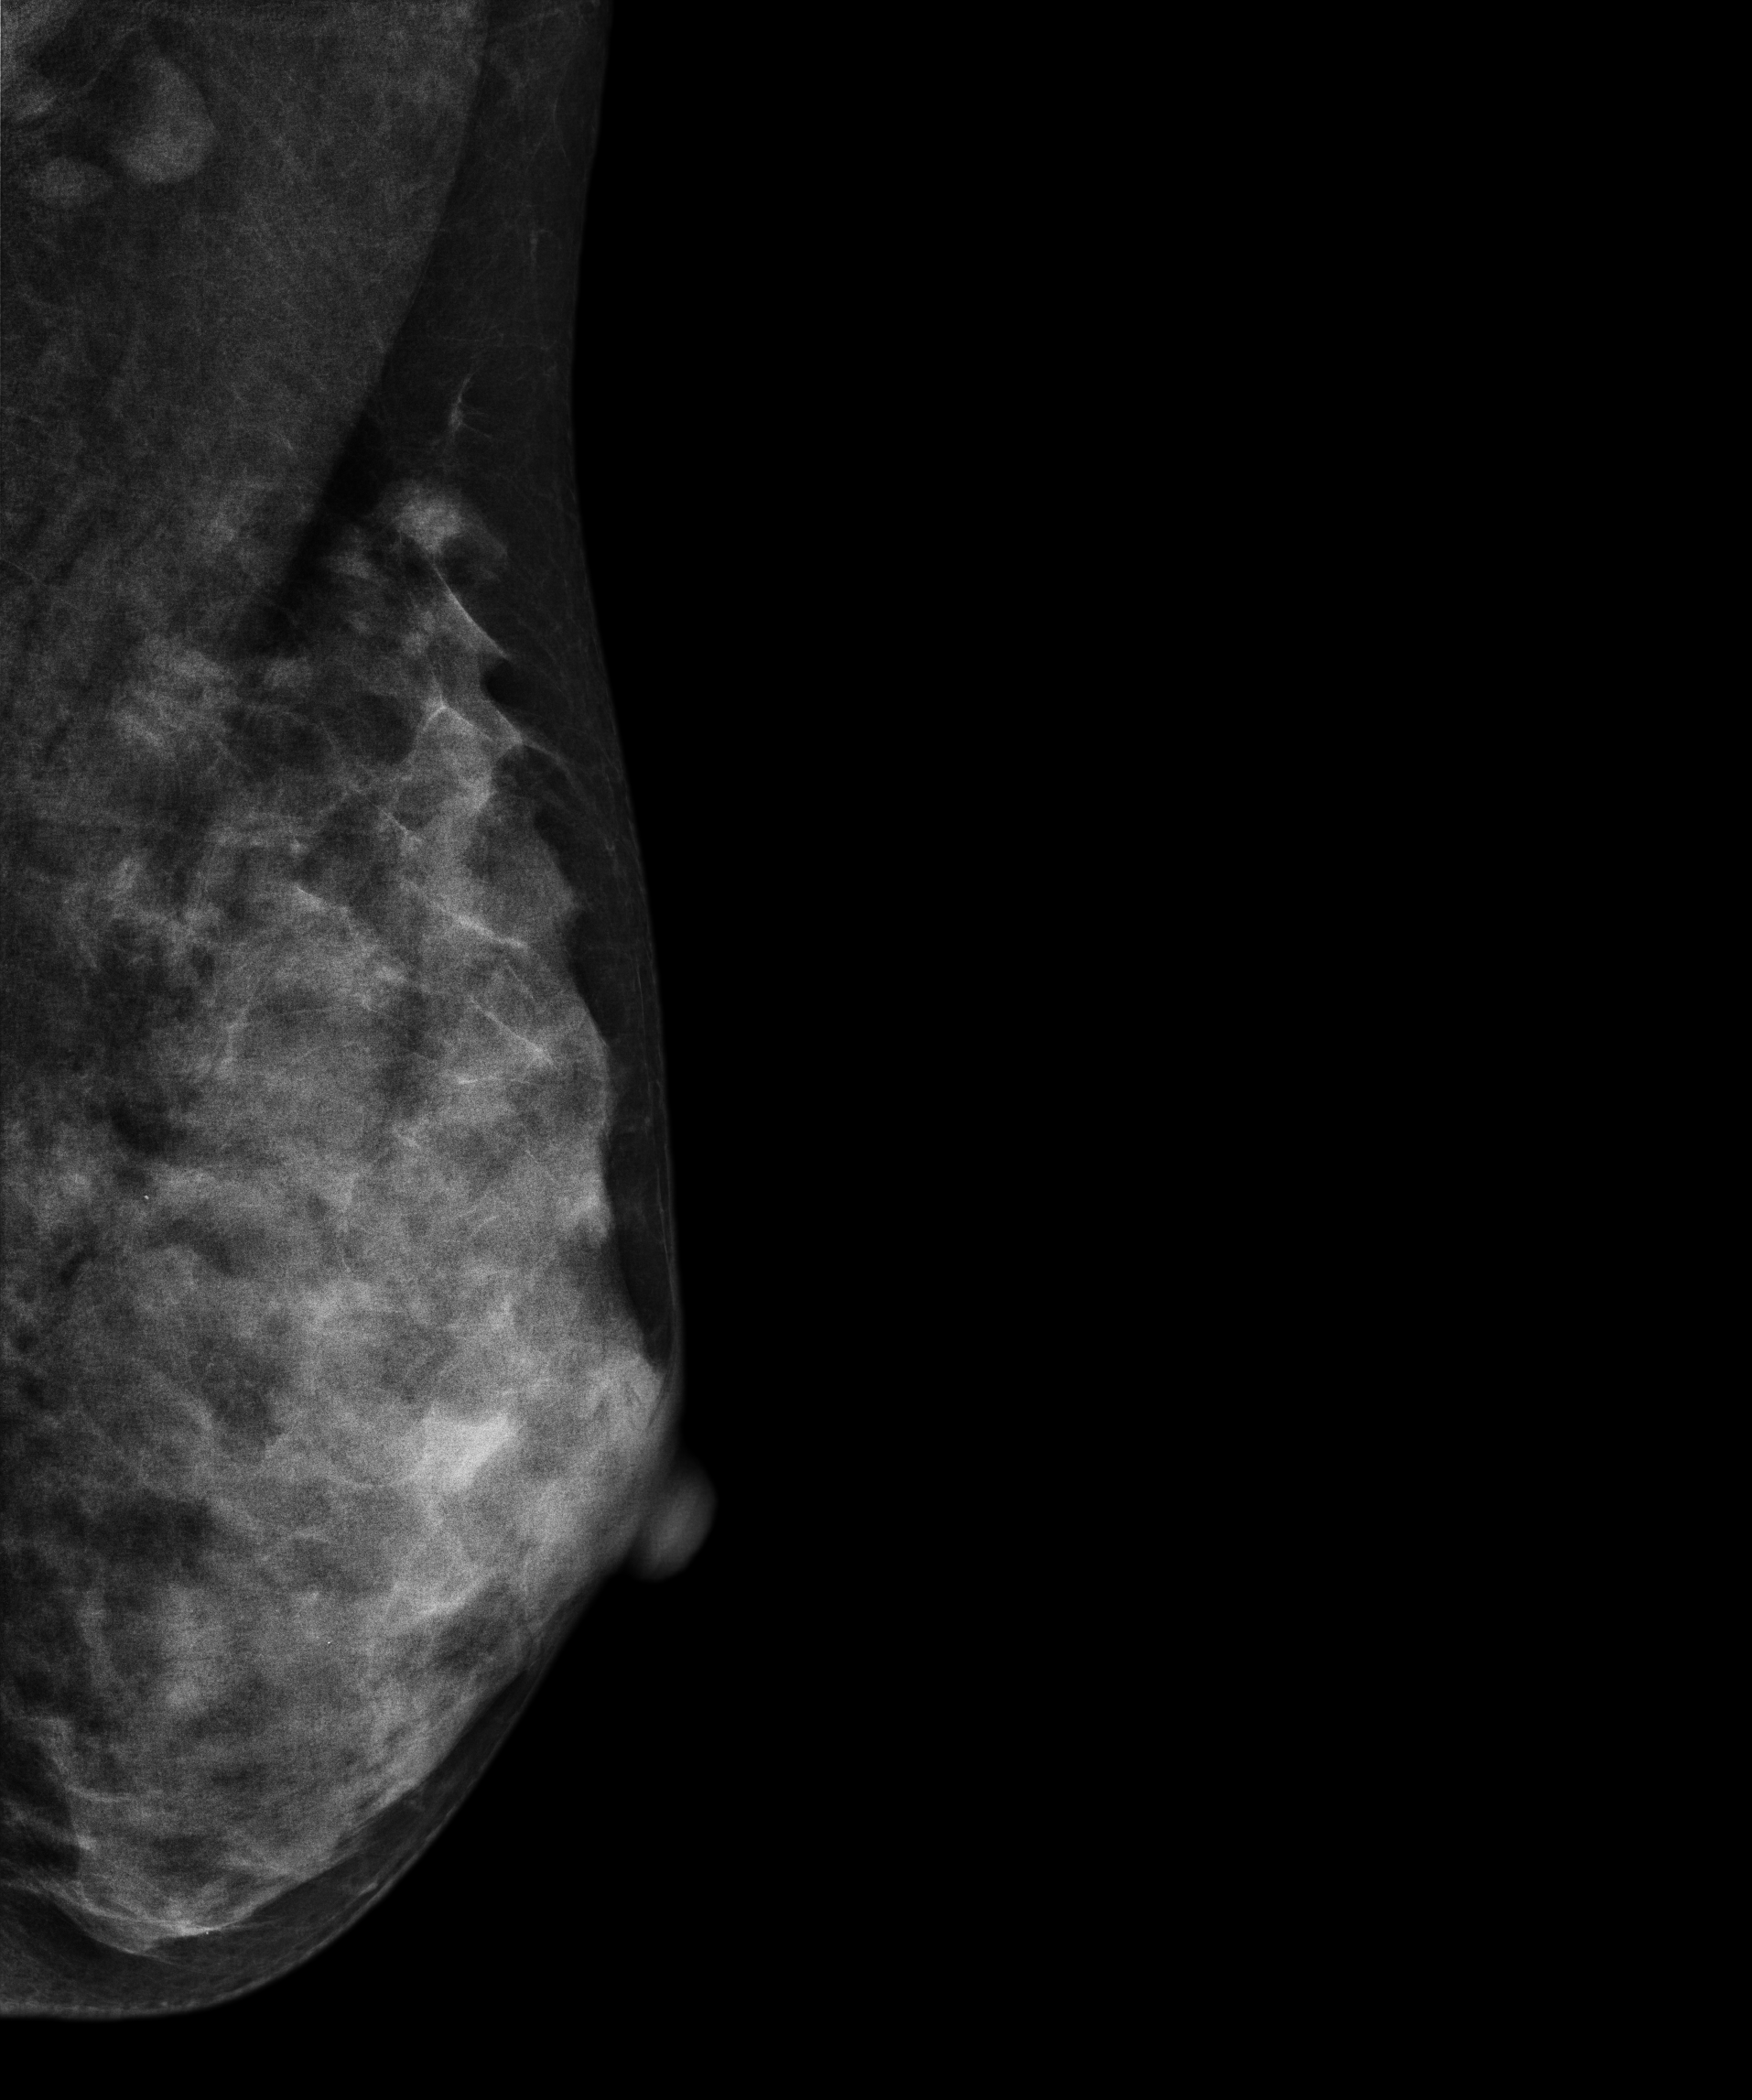
Mammogram — left MLO. Patient age 34.
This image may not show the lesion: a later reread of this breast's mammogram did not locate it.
This breast has a mass, pathology-confirmed benign.